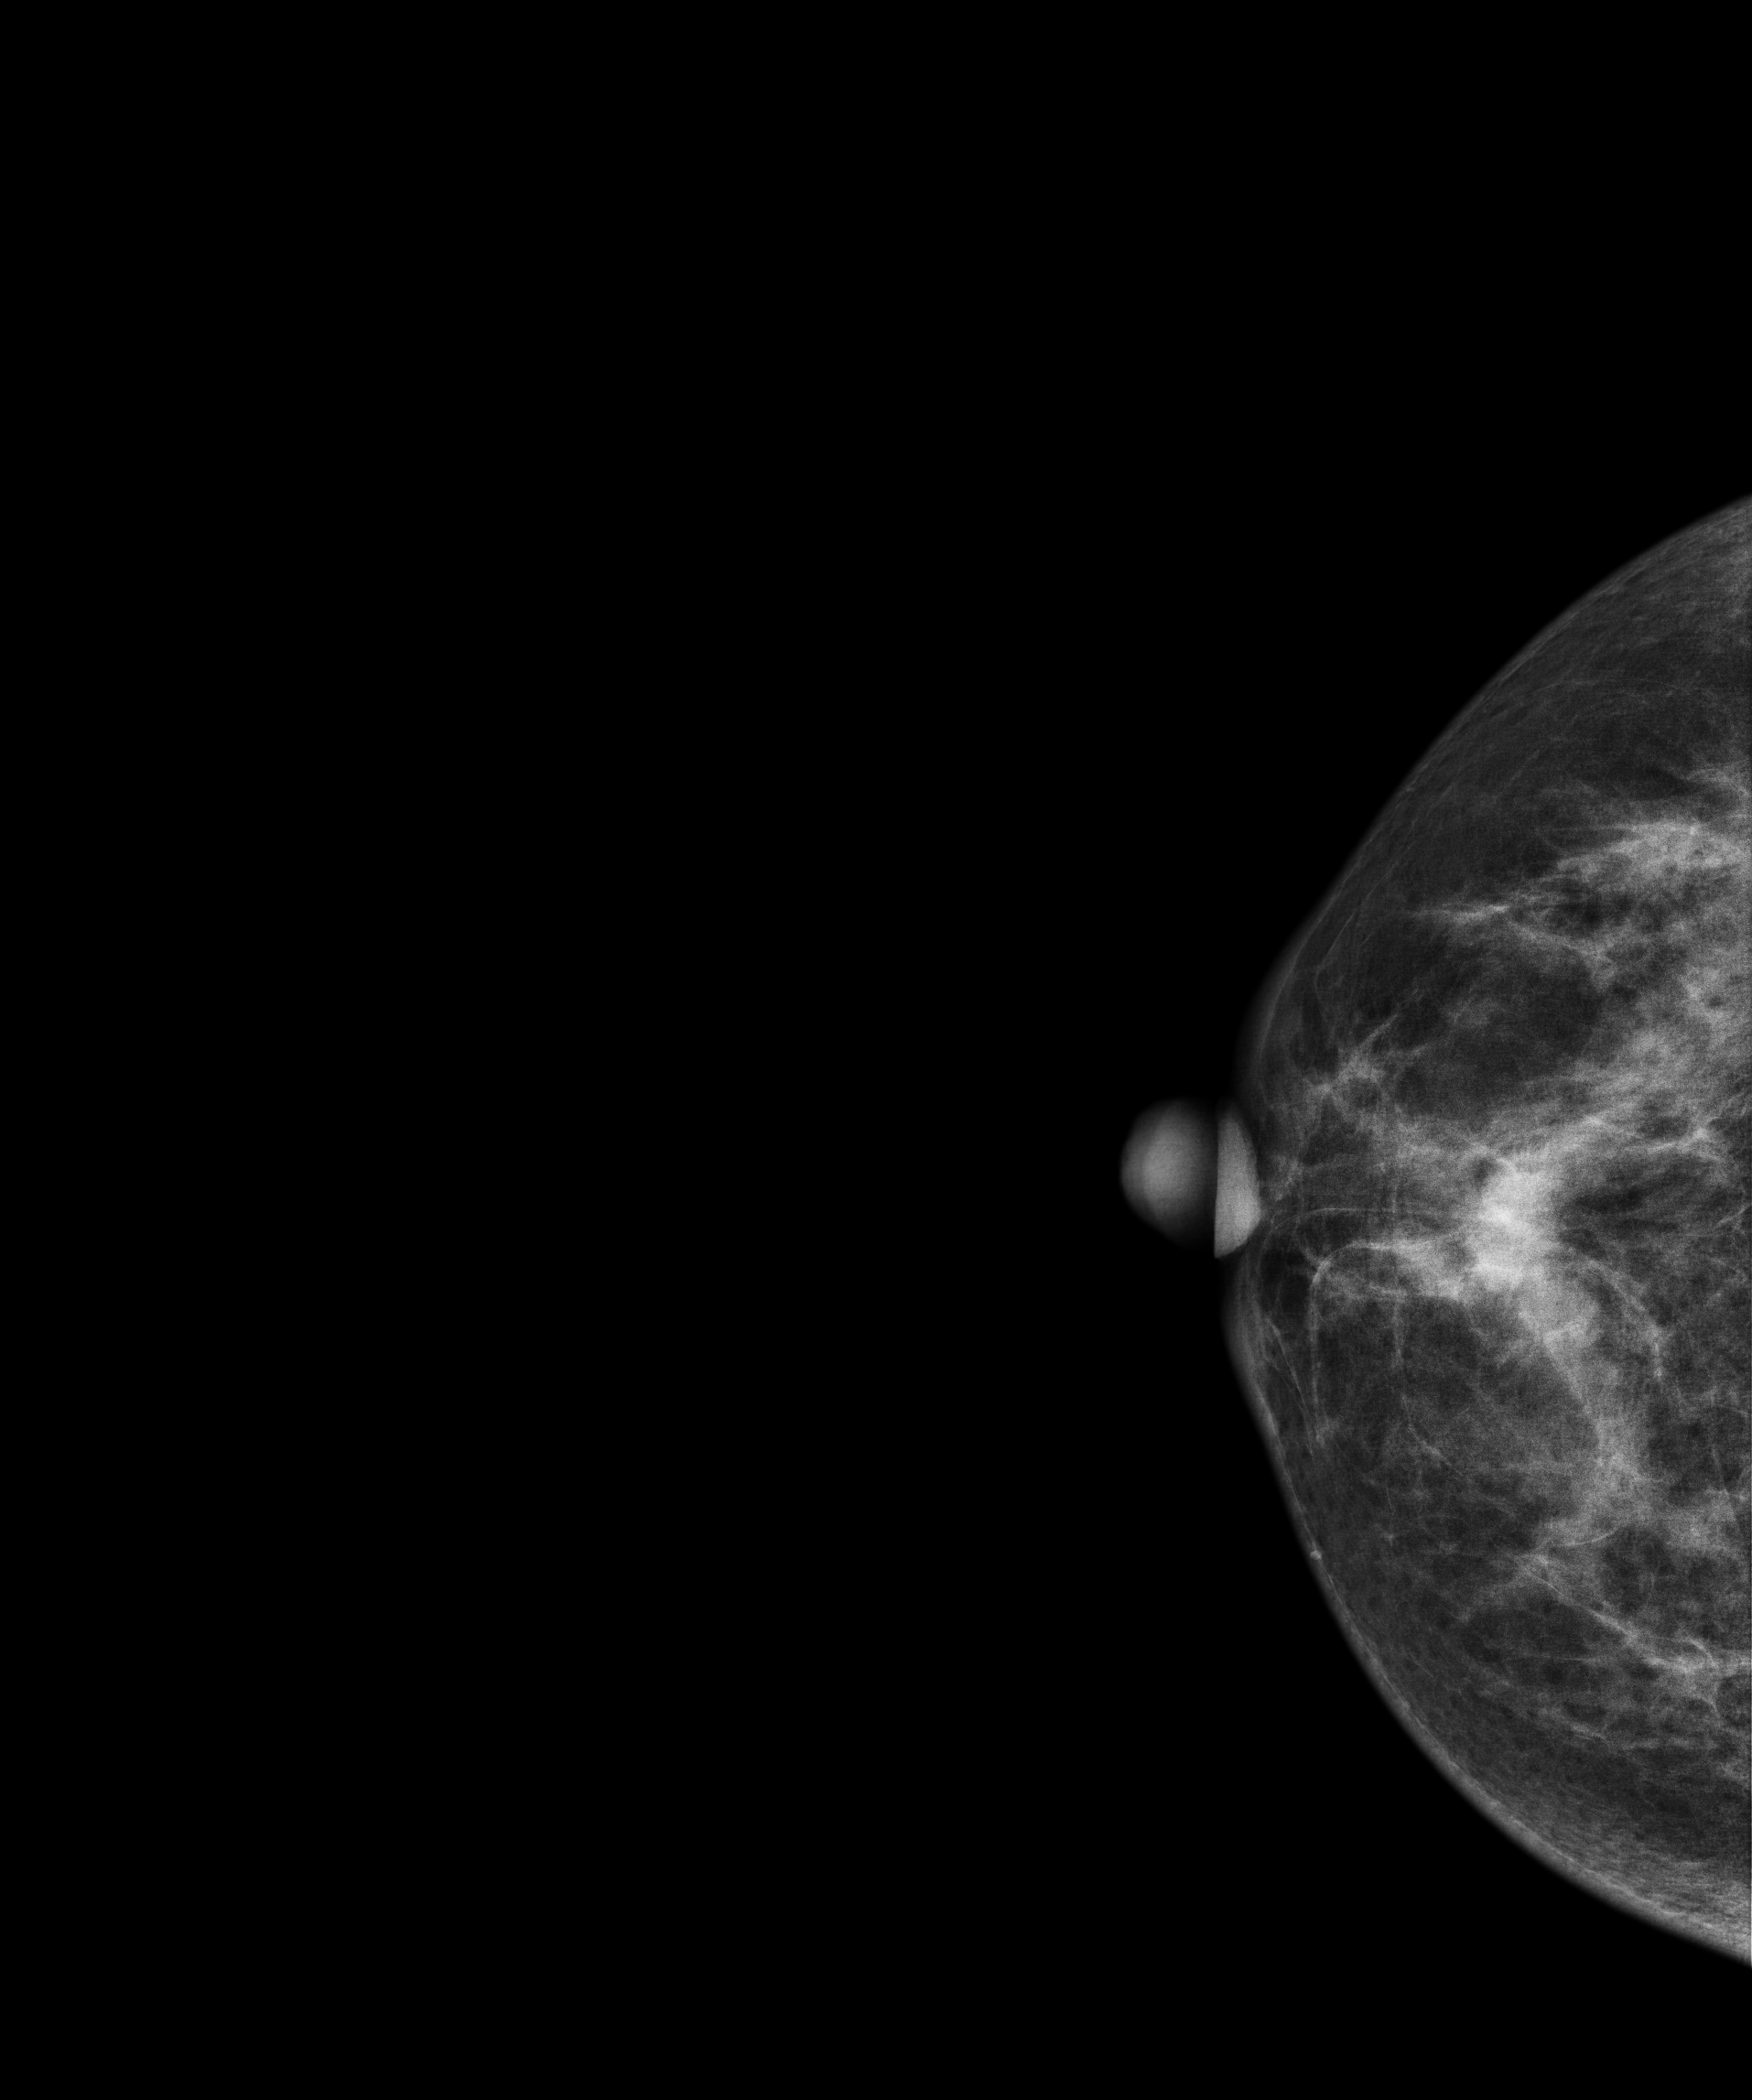
Mammogram, right breast, CC view. Patient age 44.
This breast has a mass, biopsy-proven malignant. Molecular subtype: luminal B.